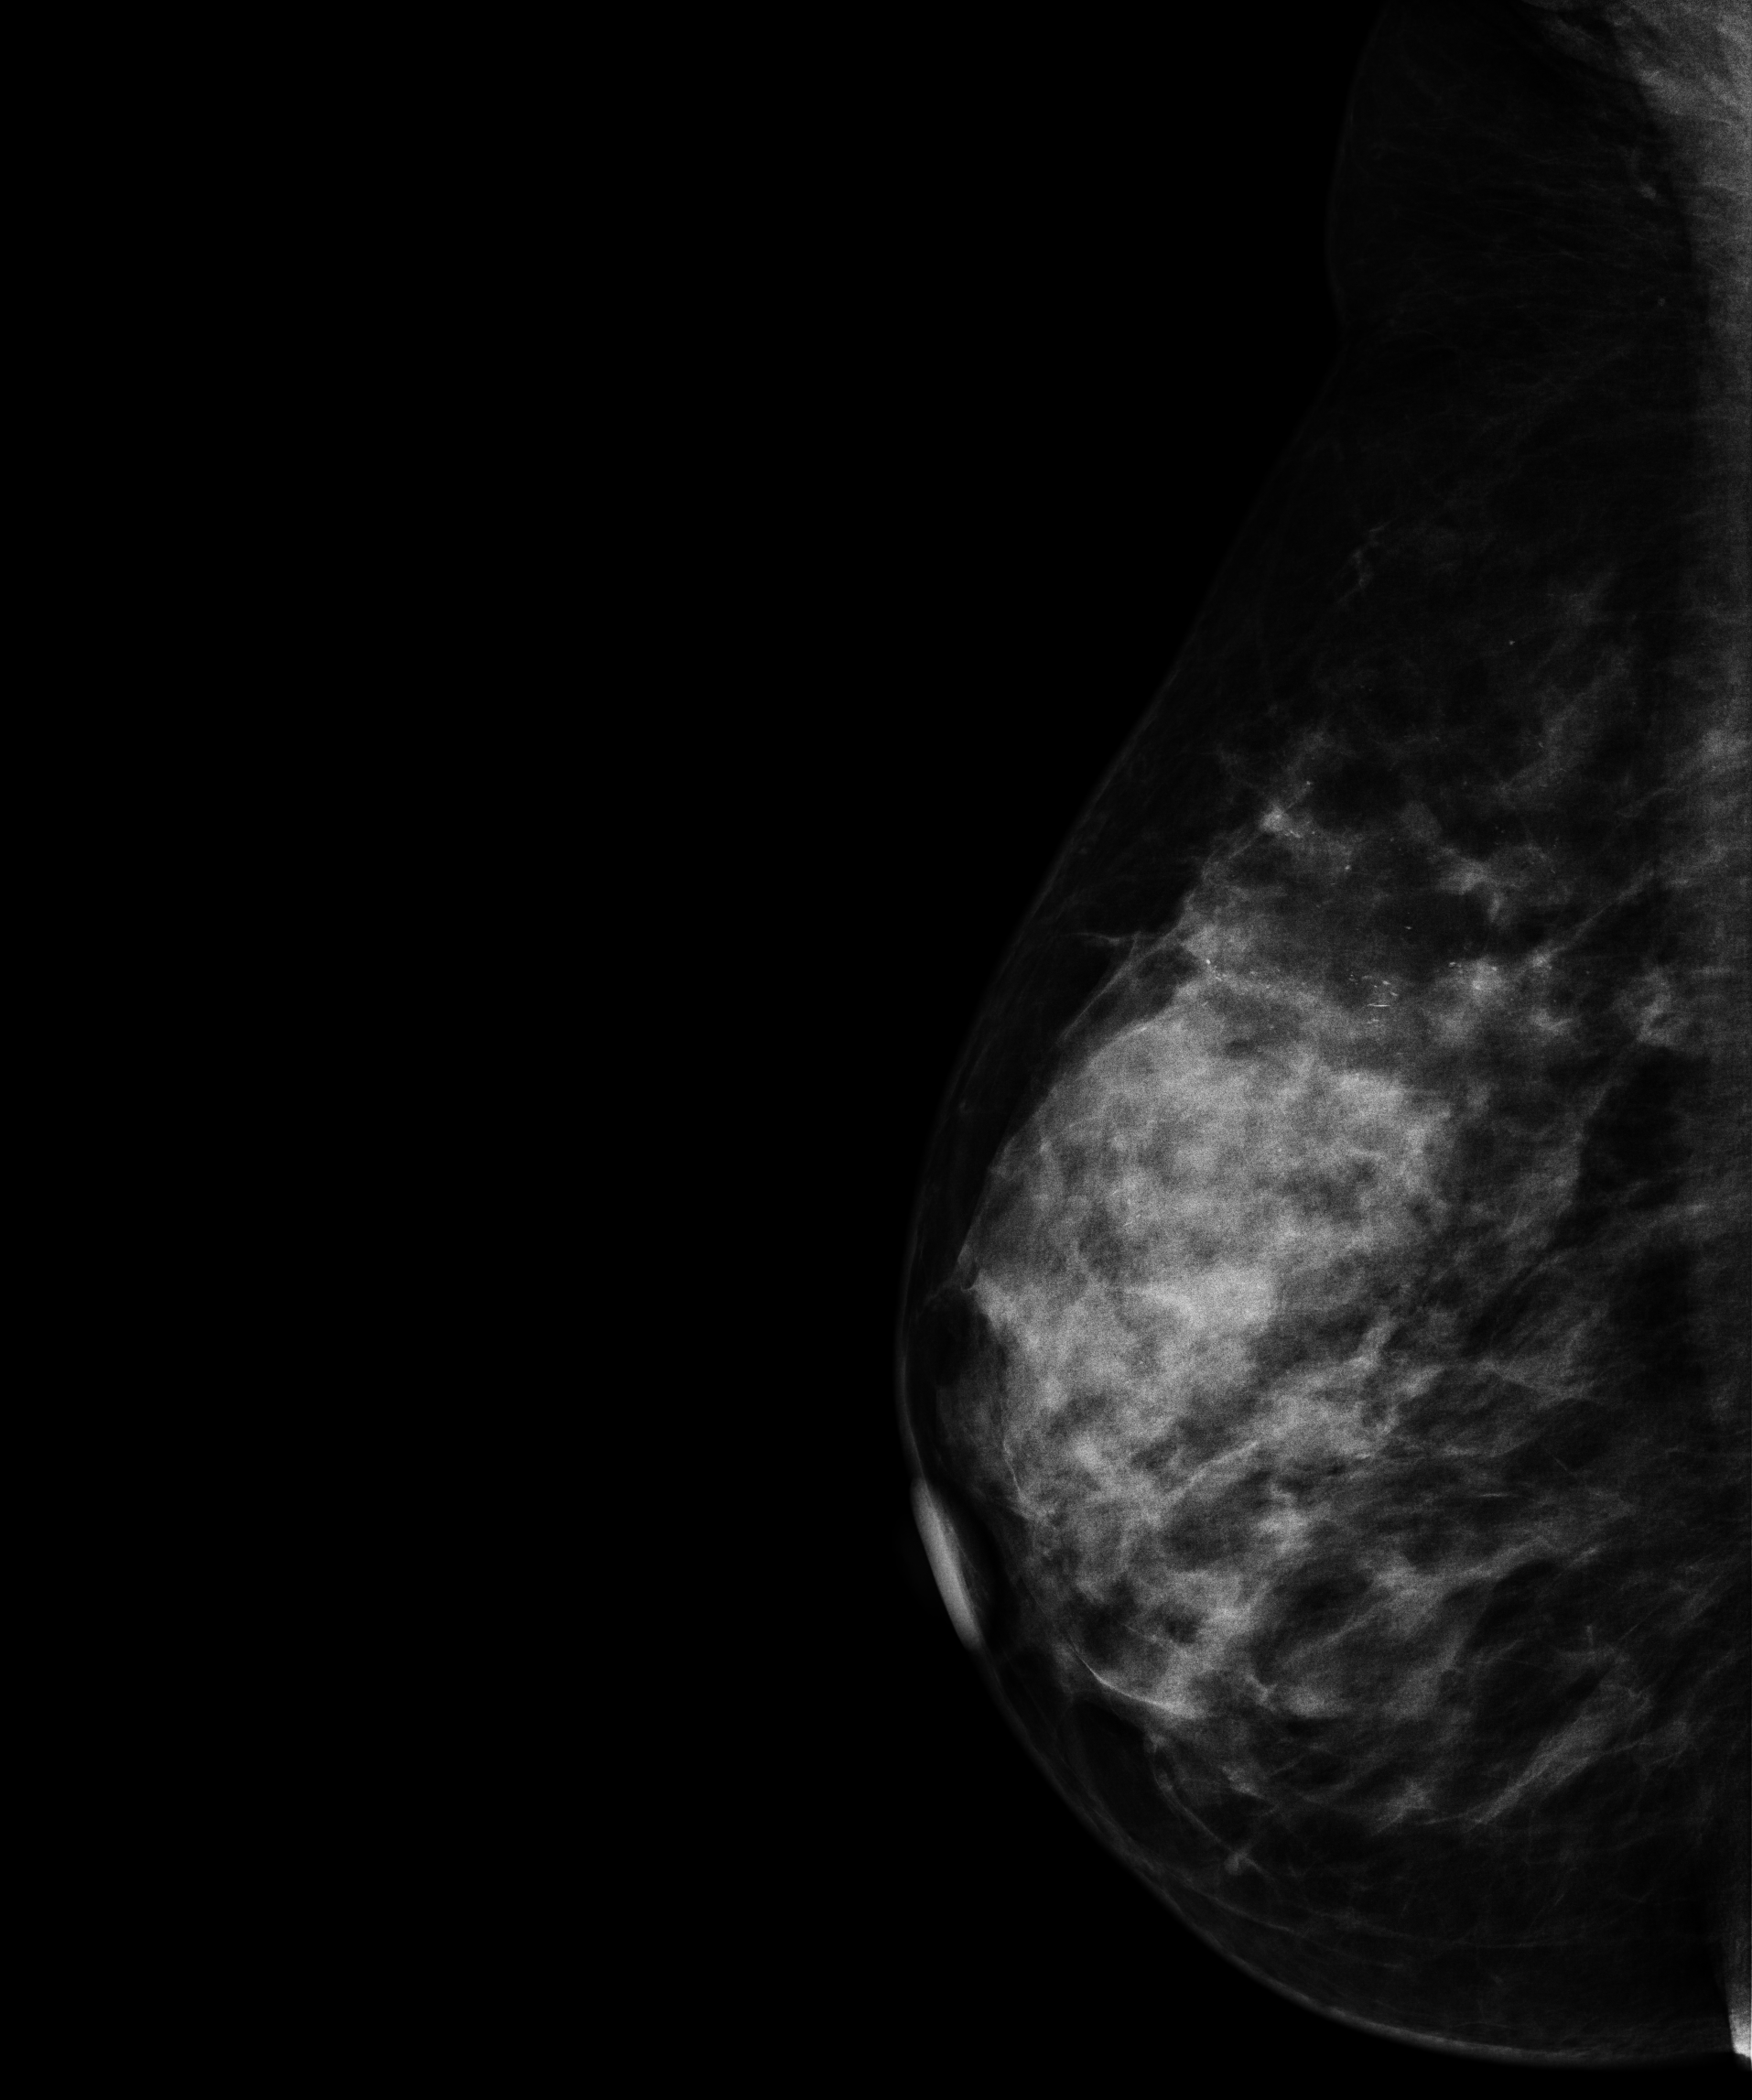
Mammogram, right breast, medio-lateral oblique view. 41 y/o patient.
This breast has calcifications, biopsy-confirmed malignant. Molecular subtype: luminal A.